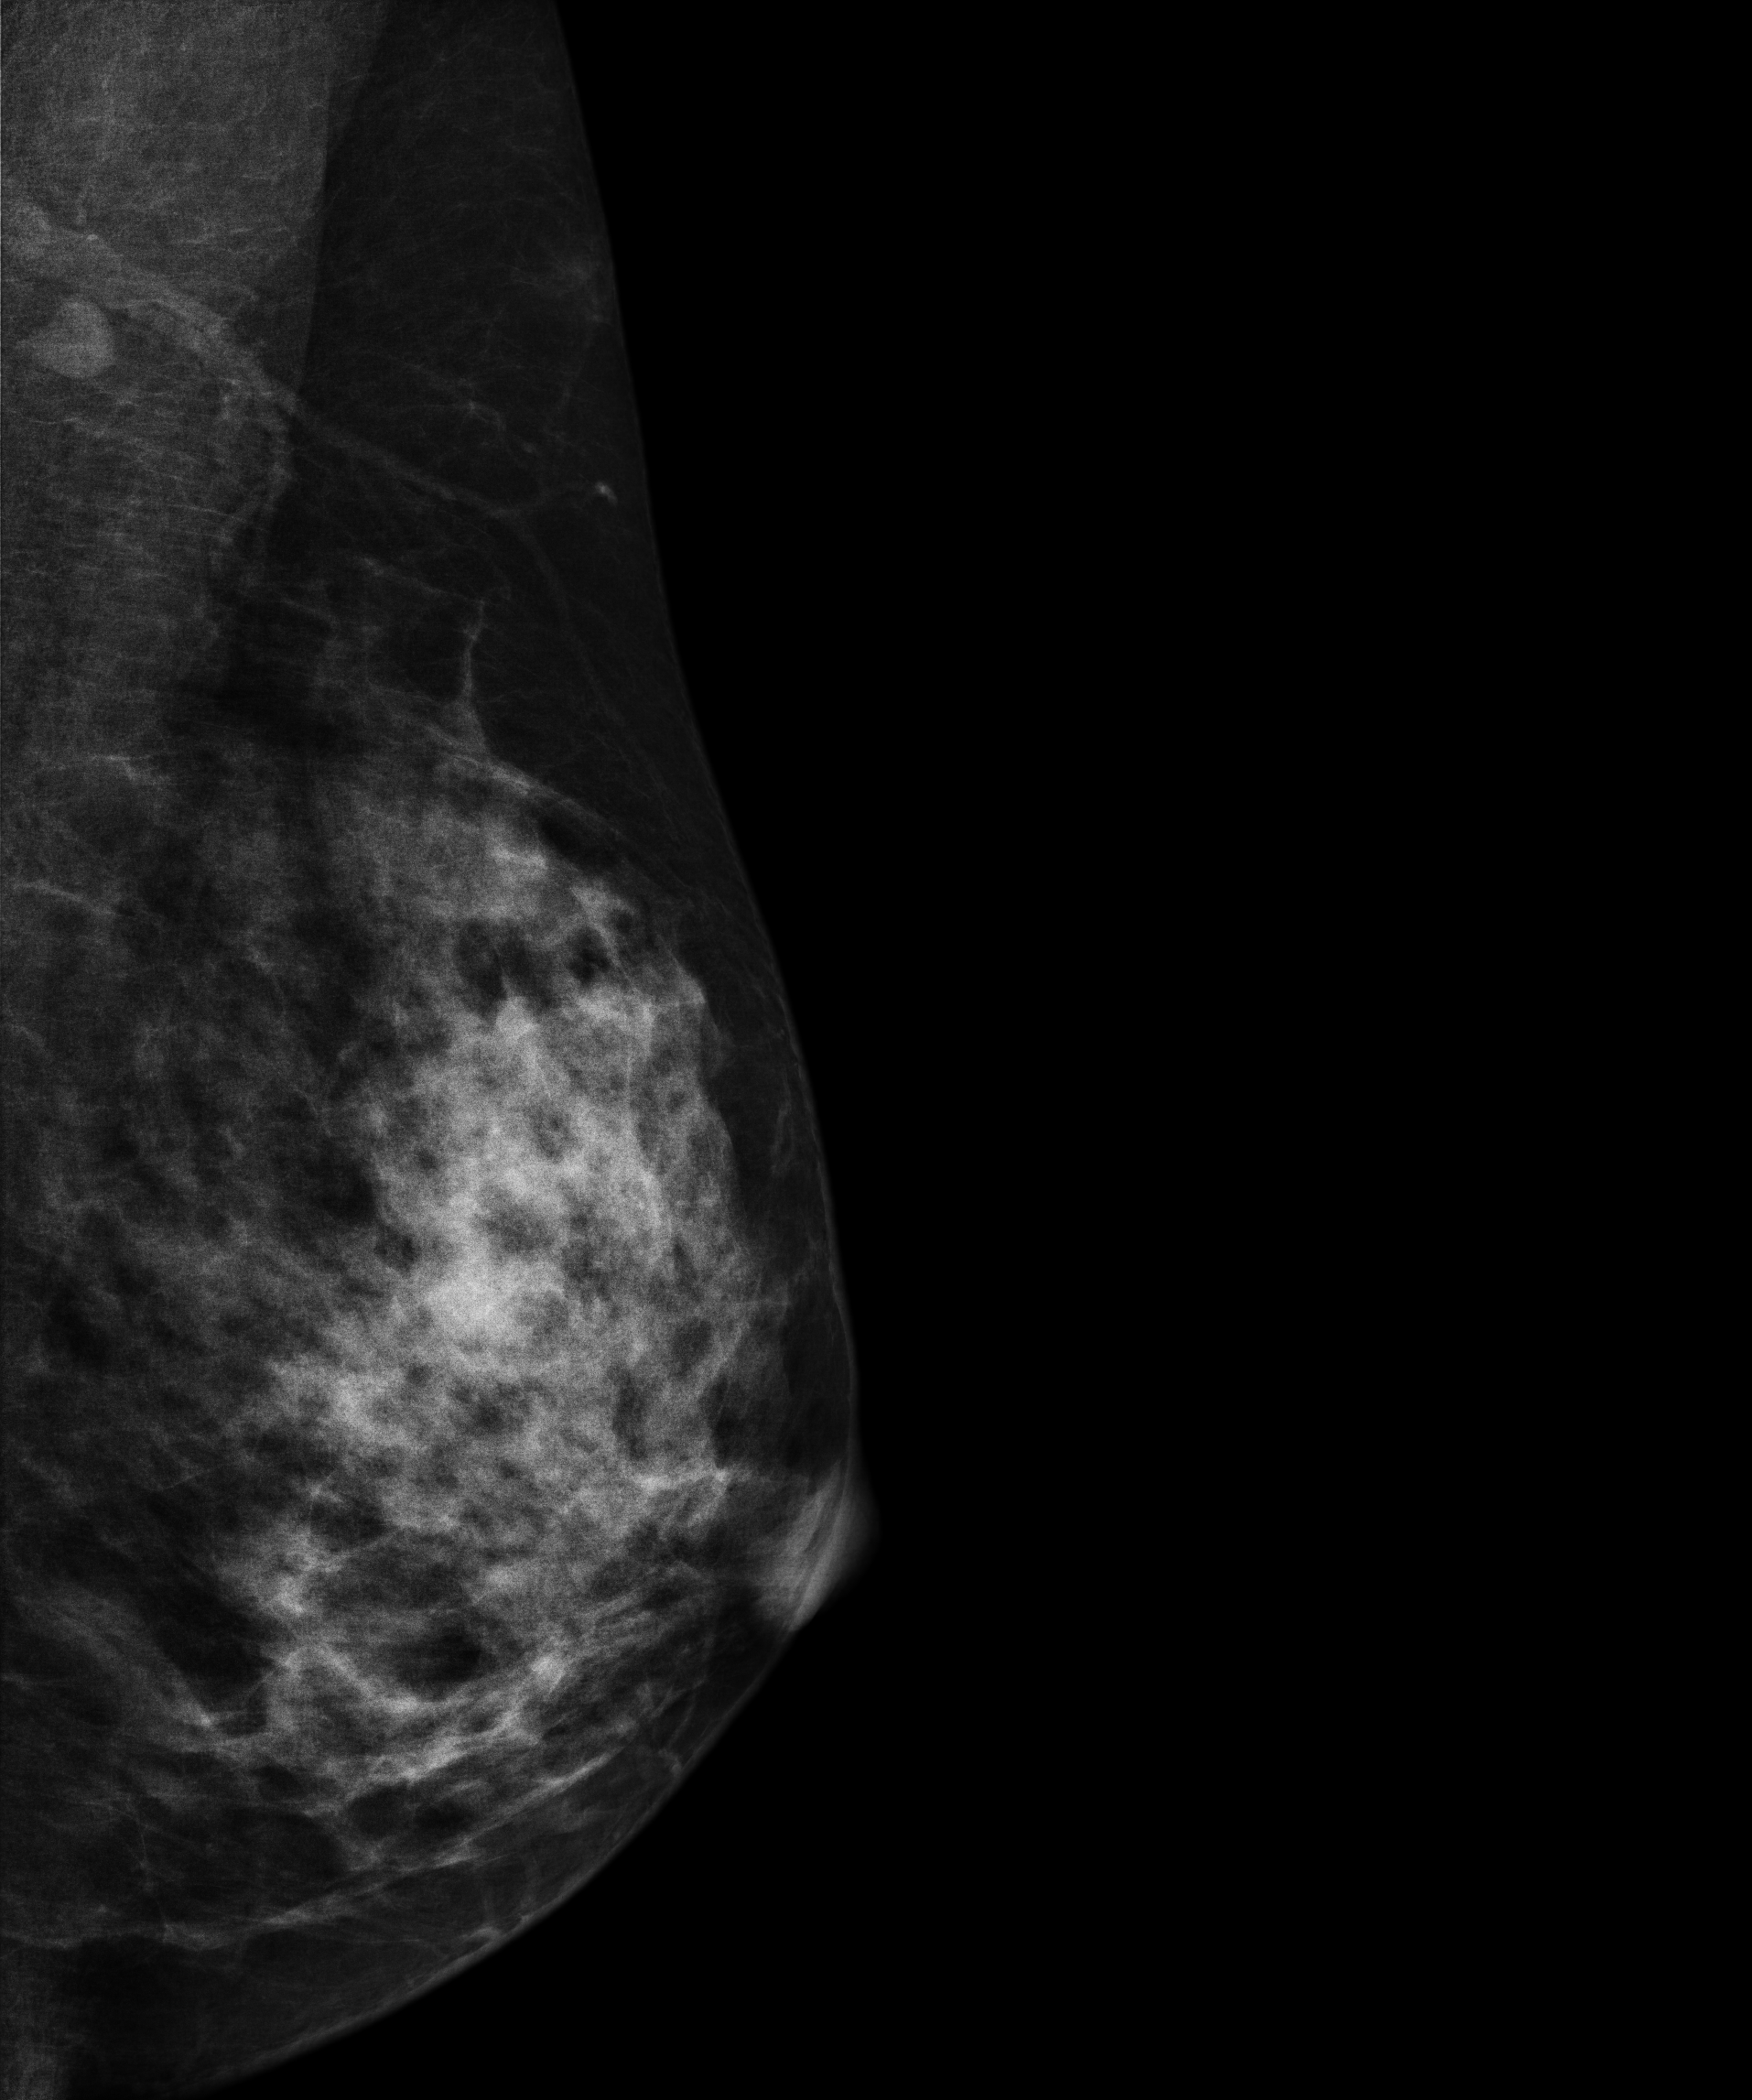
MLO mammogram of the left breast. 42 y/o patient.
Contralateral breast — no documented abnormality on this side.